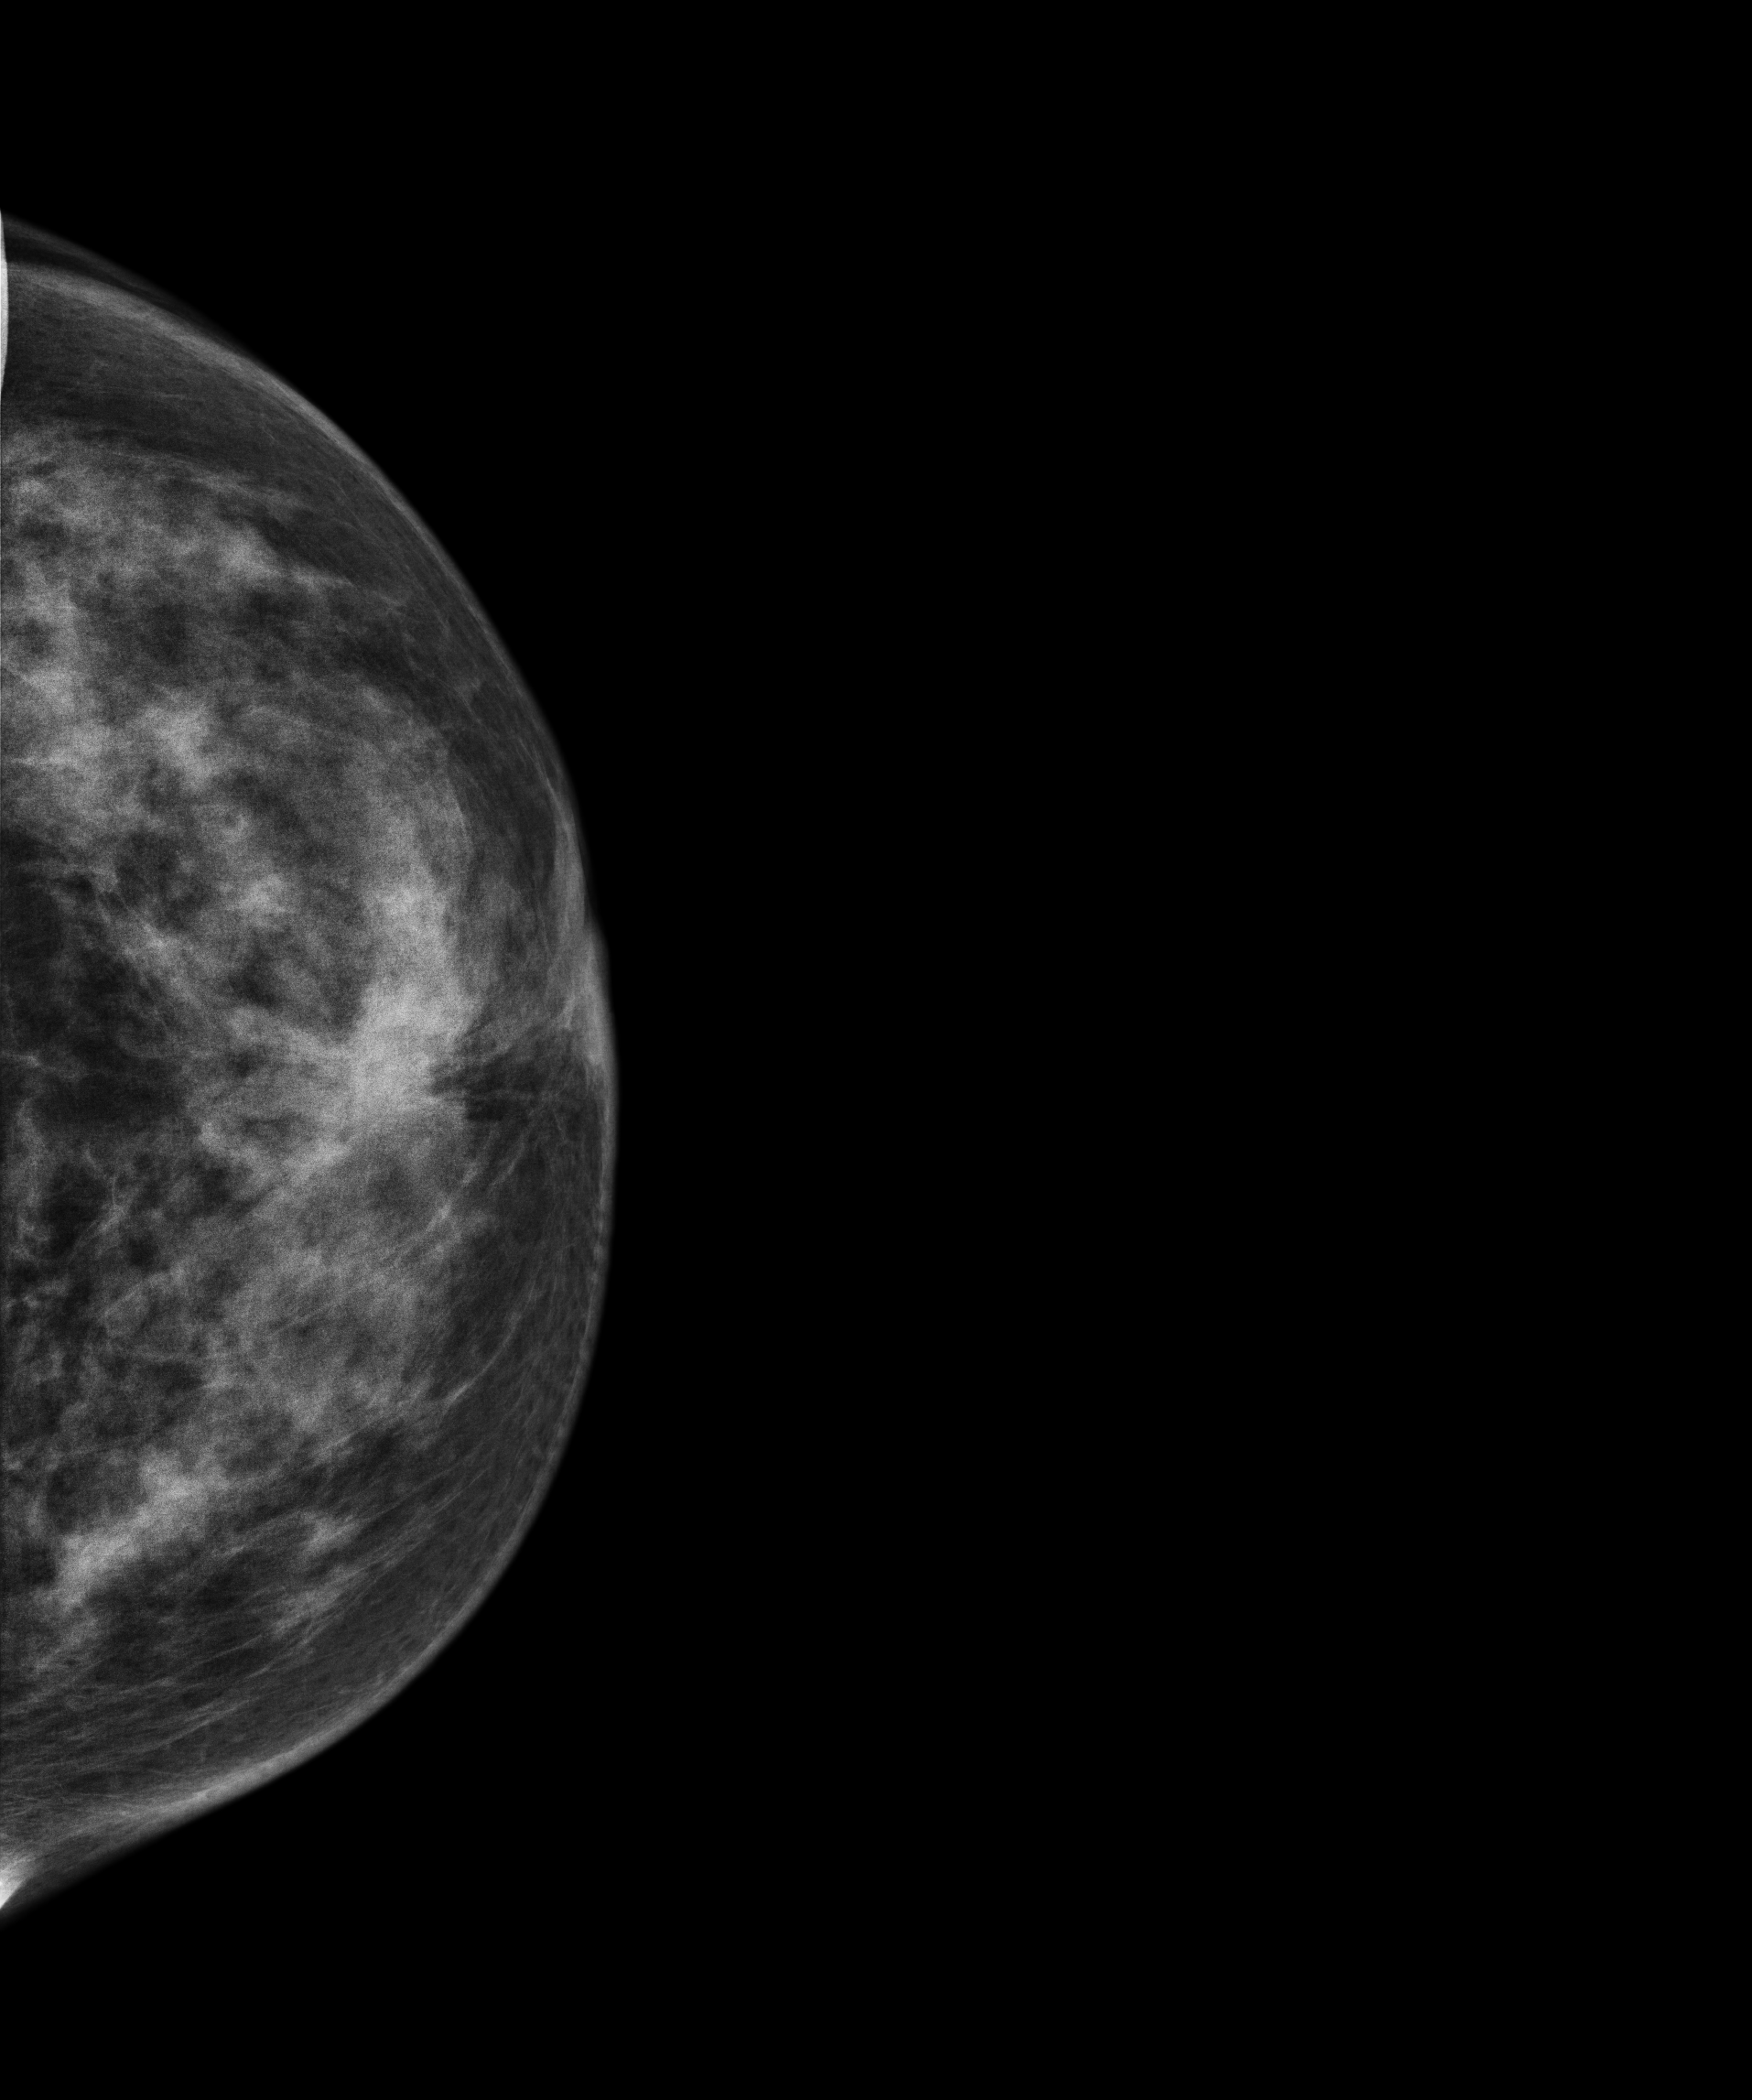
Mammogram, left breast, CC view. Patient age 45.
This breast has a mass, histologically confirmed malignant. Molecular subtype: luminal B.